Left-breast mammogram, cranio-caudal. 49-year-old patient.
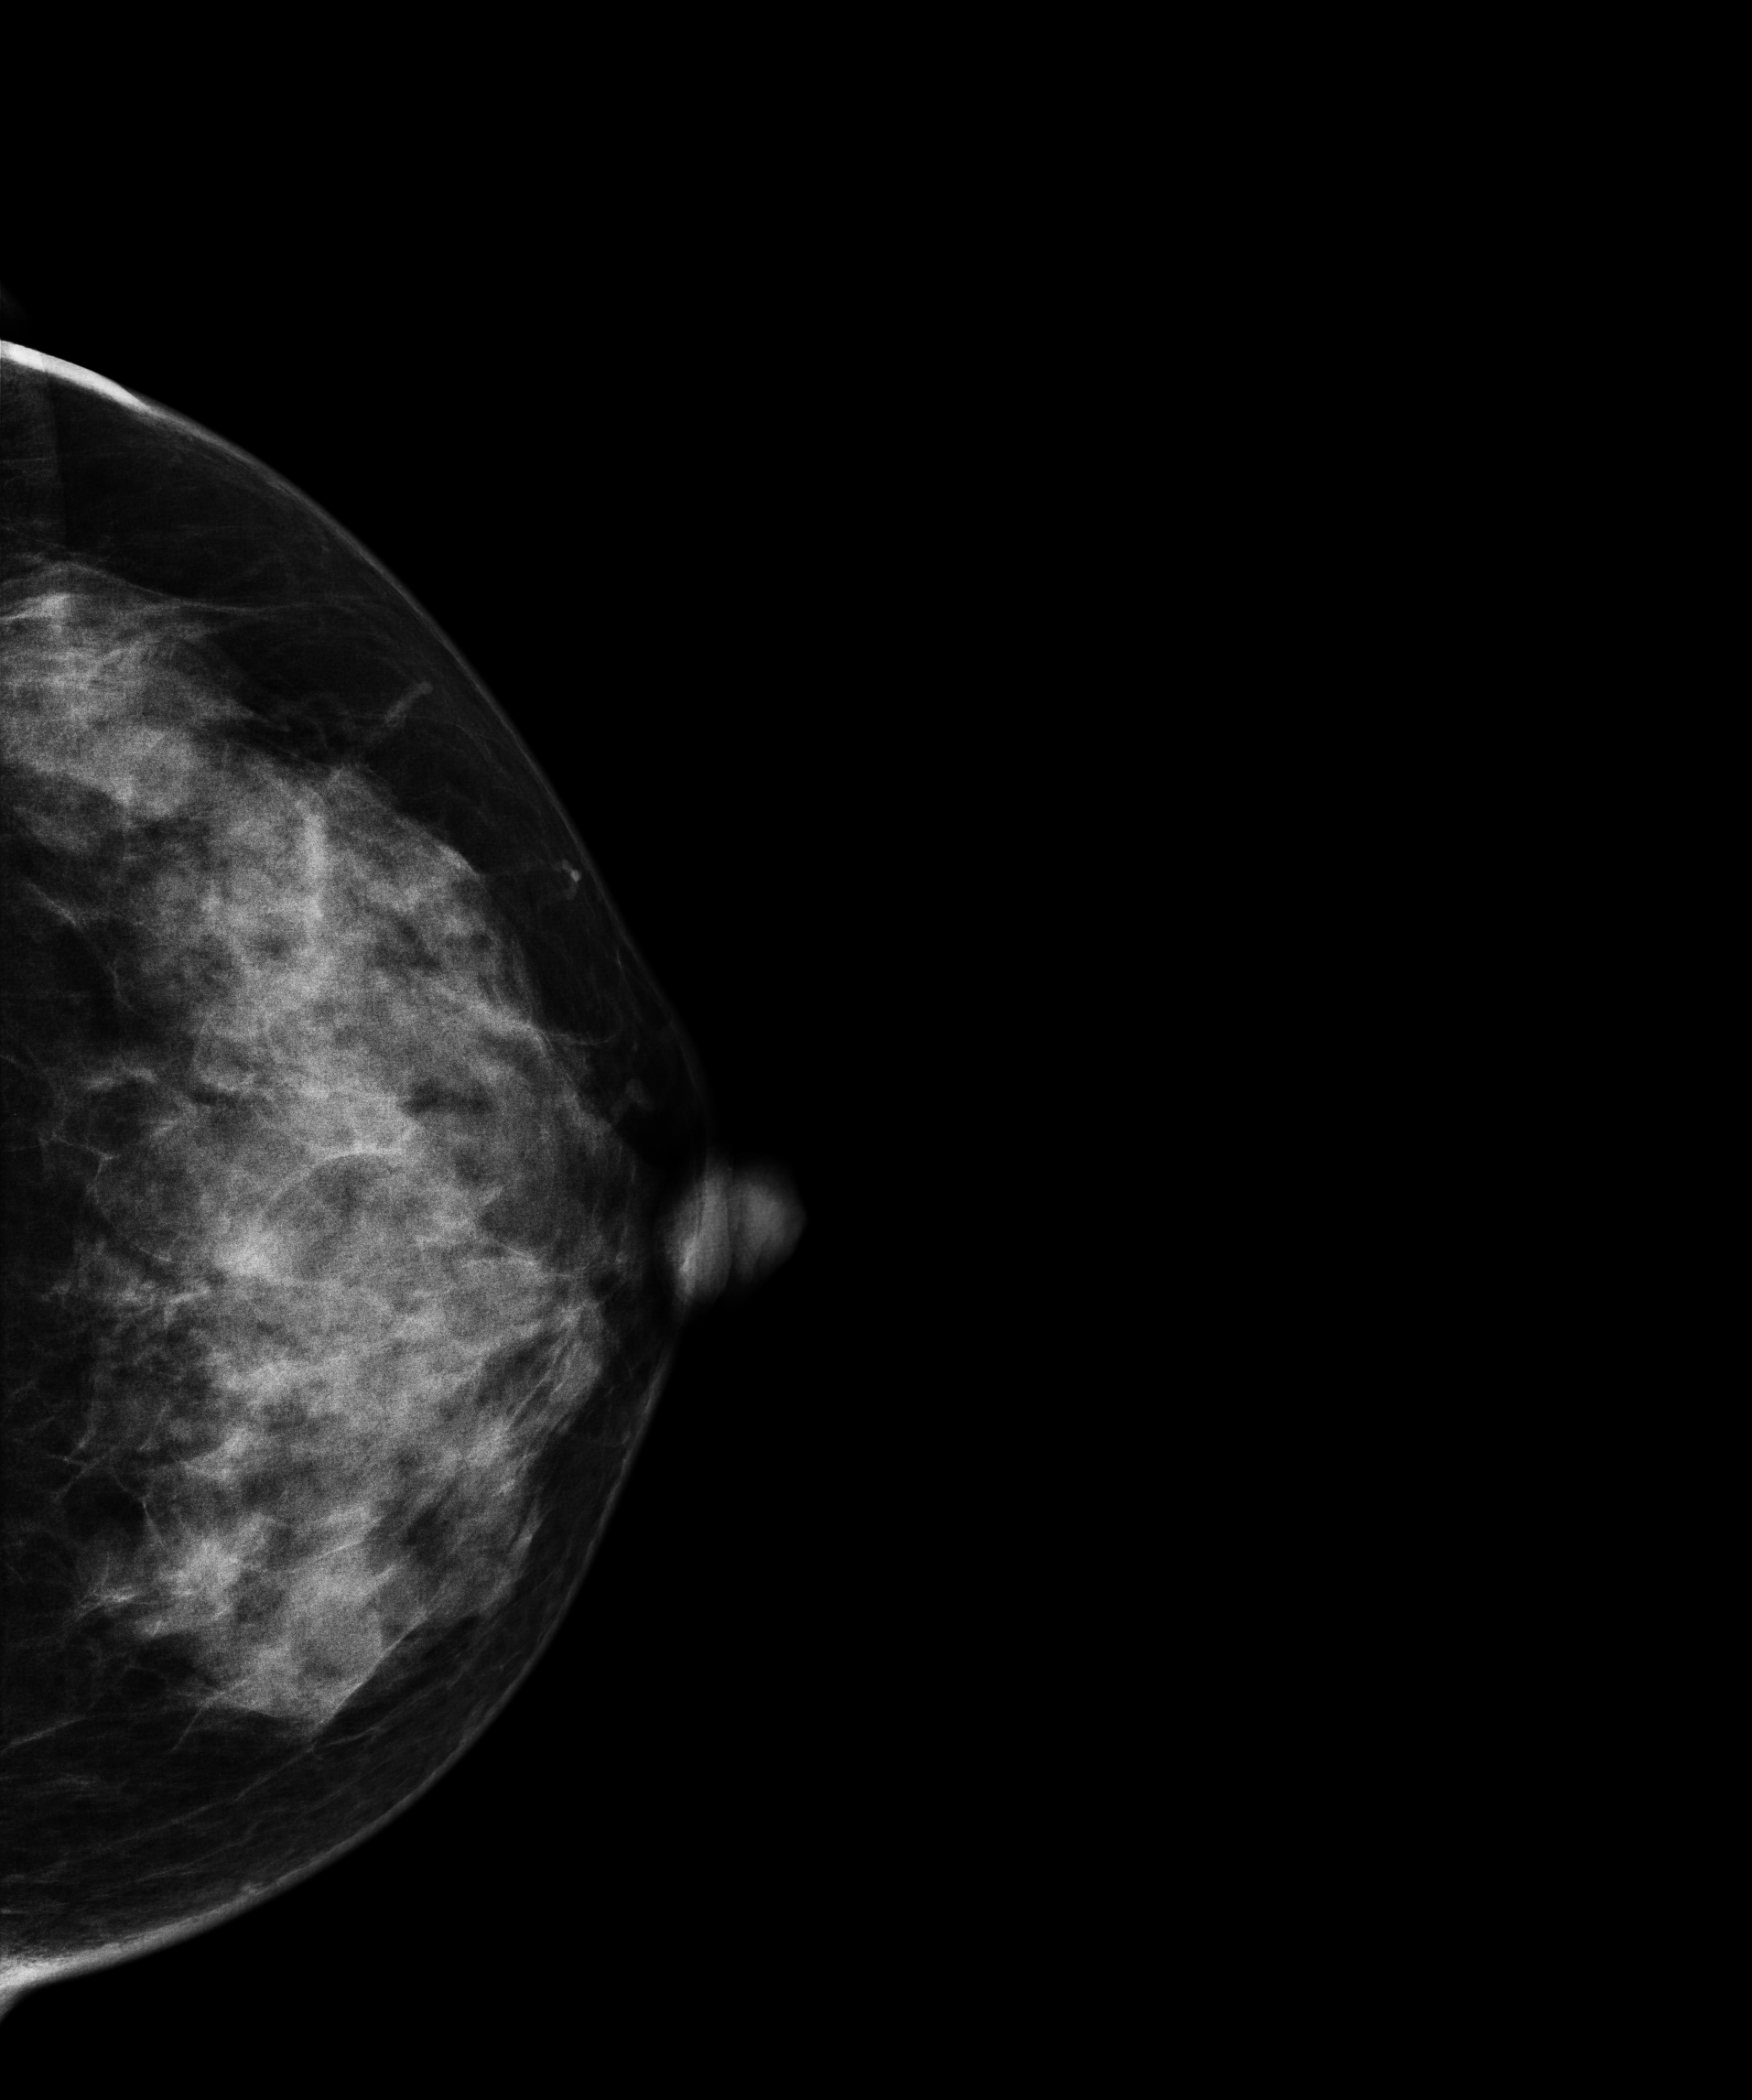
Contralateral breast — no documented abnormality on this side.